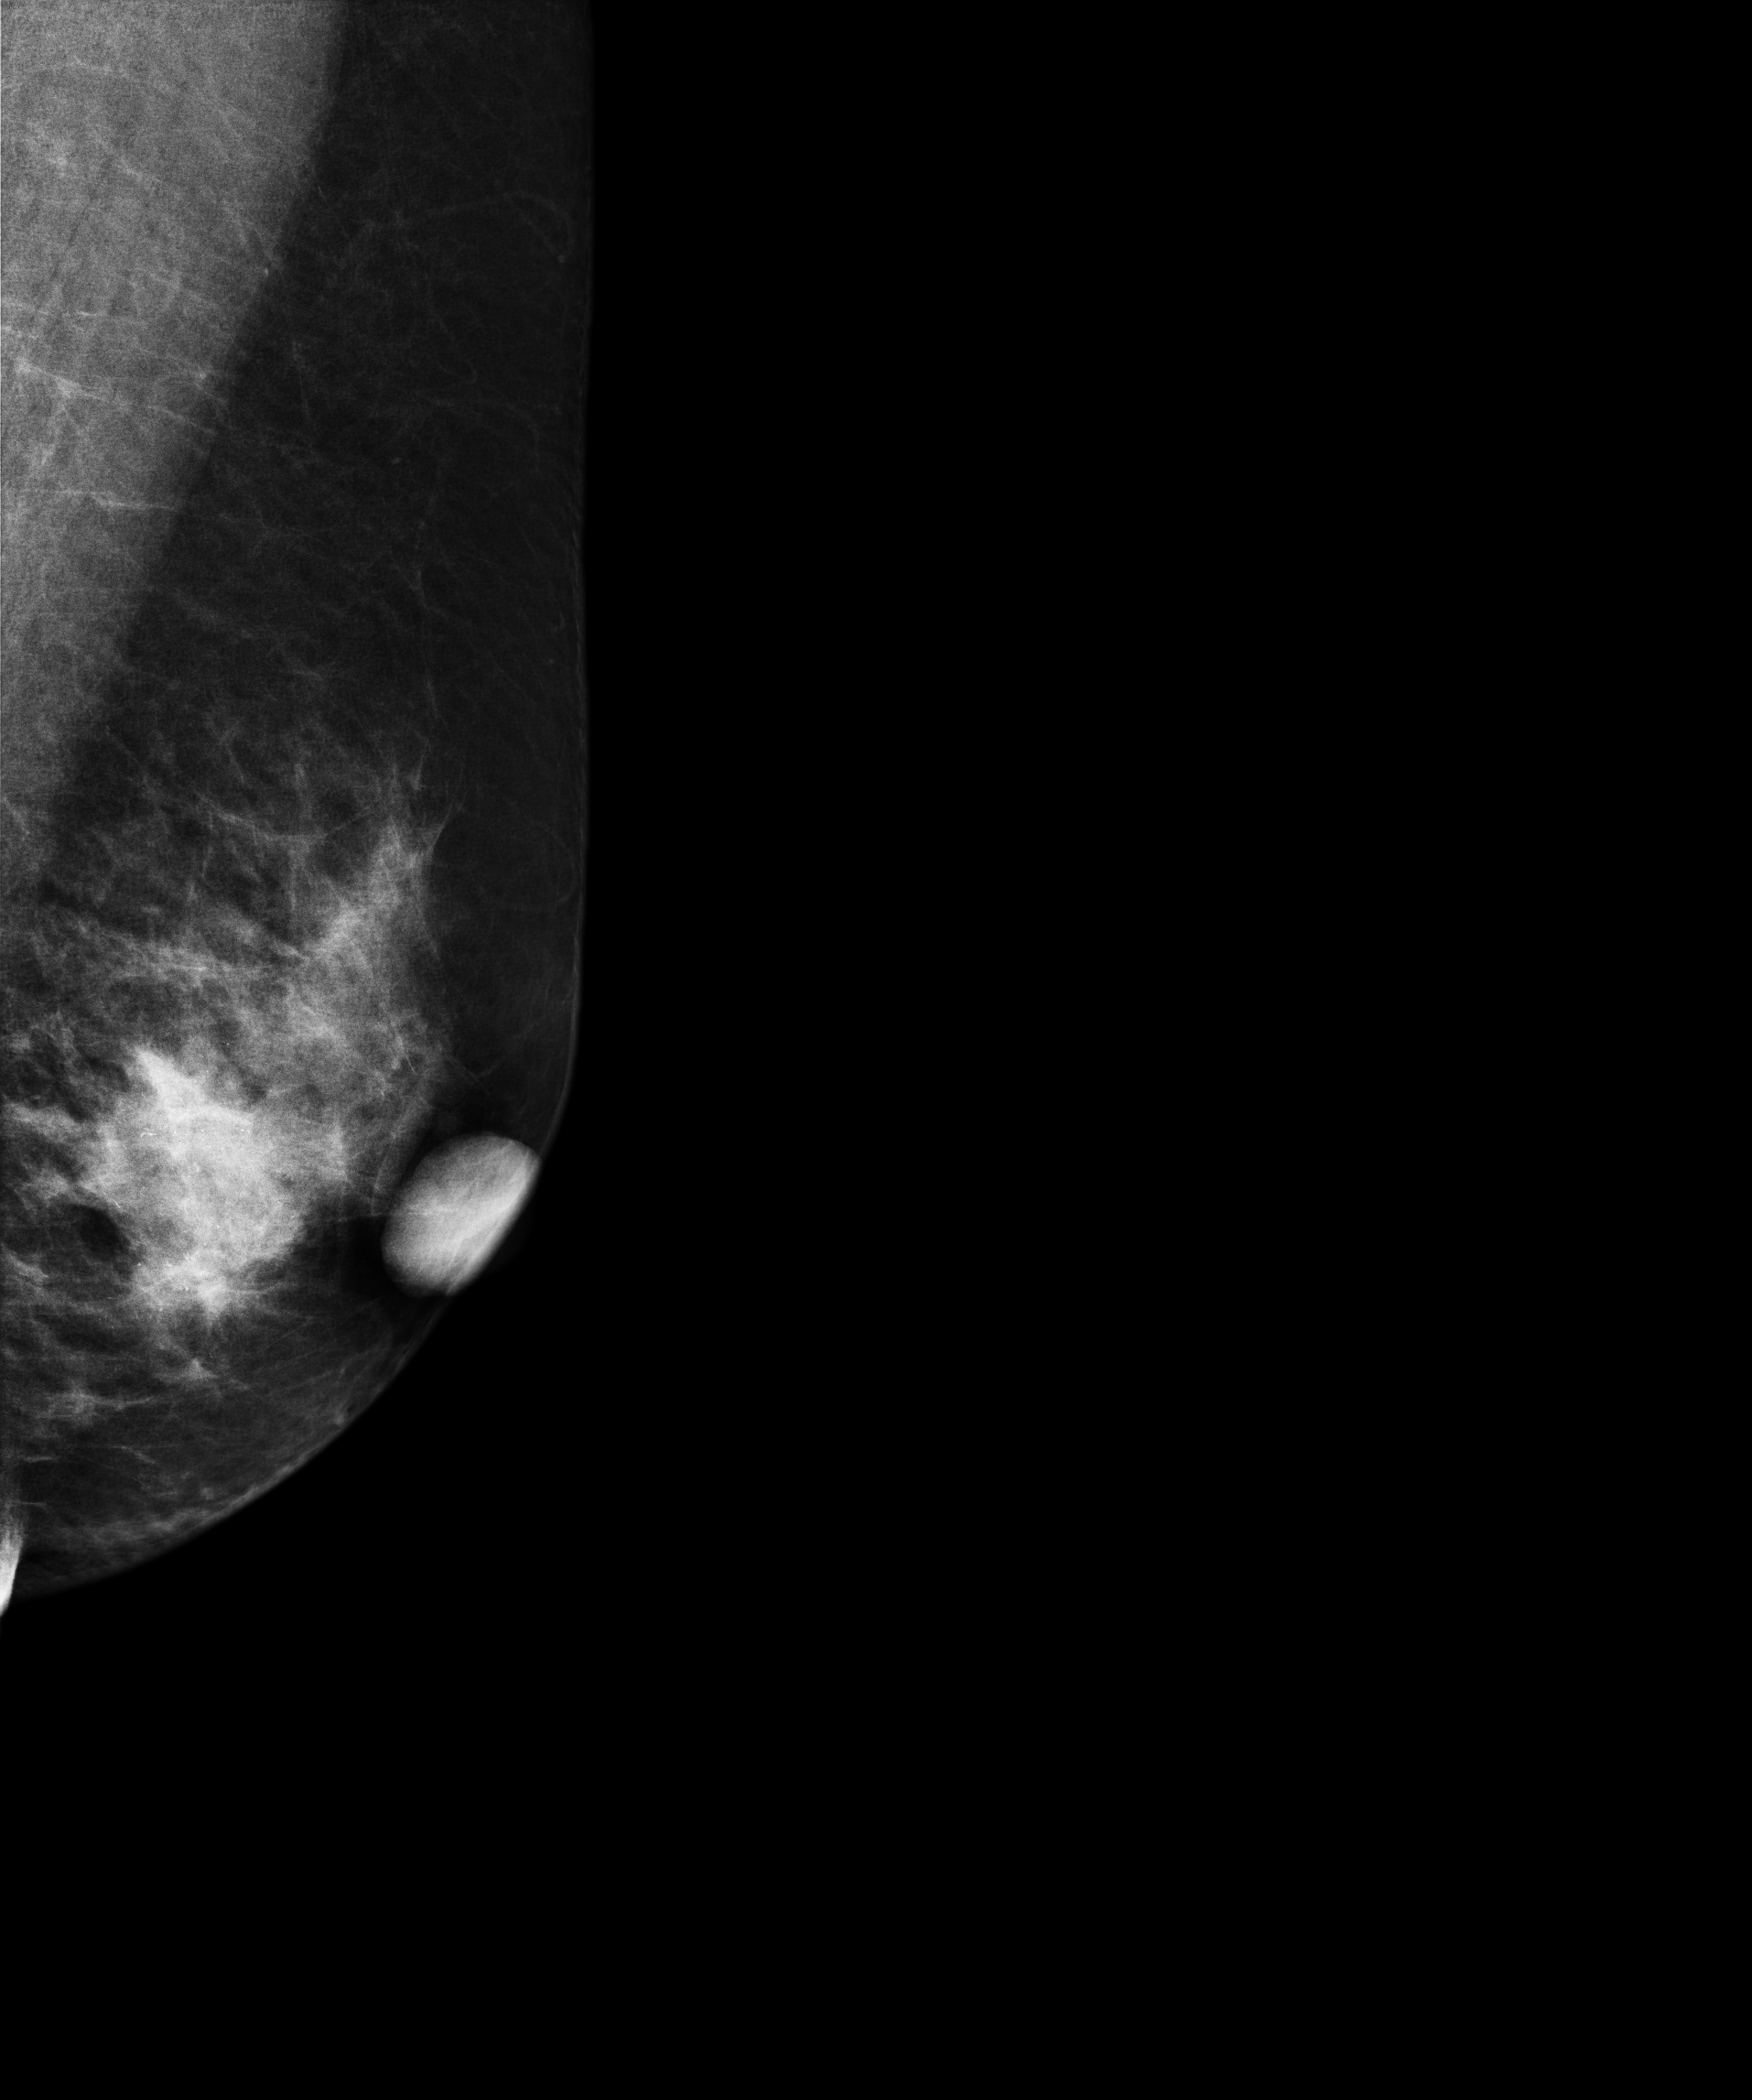
Left-breast mammogram, MLO. 57 y/o patient.
This breast has a mass and calcifications, biopsy-proven malignant. Molecular subtype: HER2-enriched.